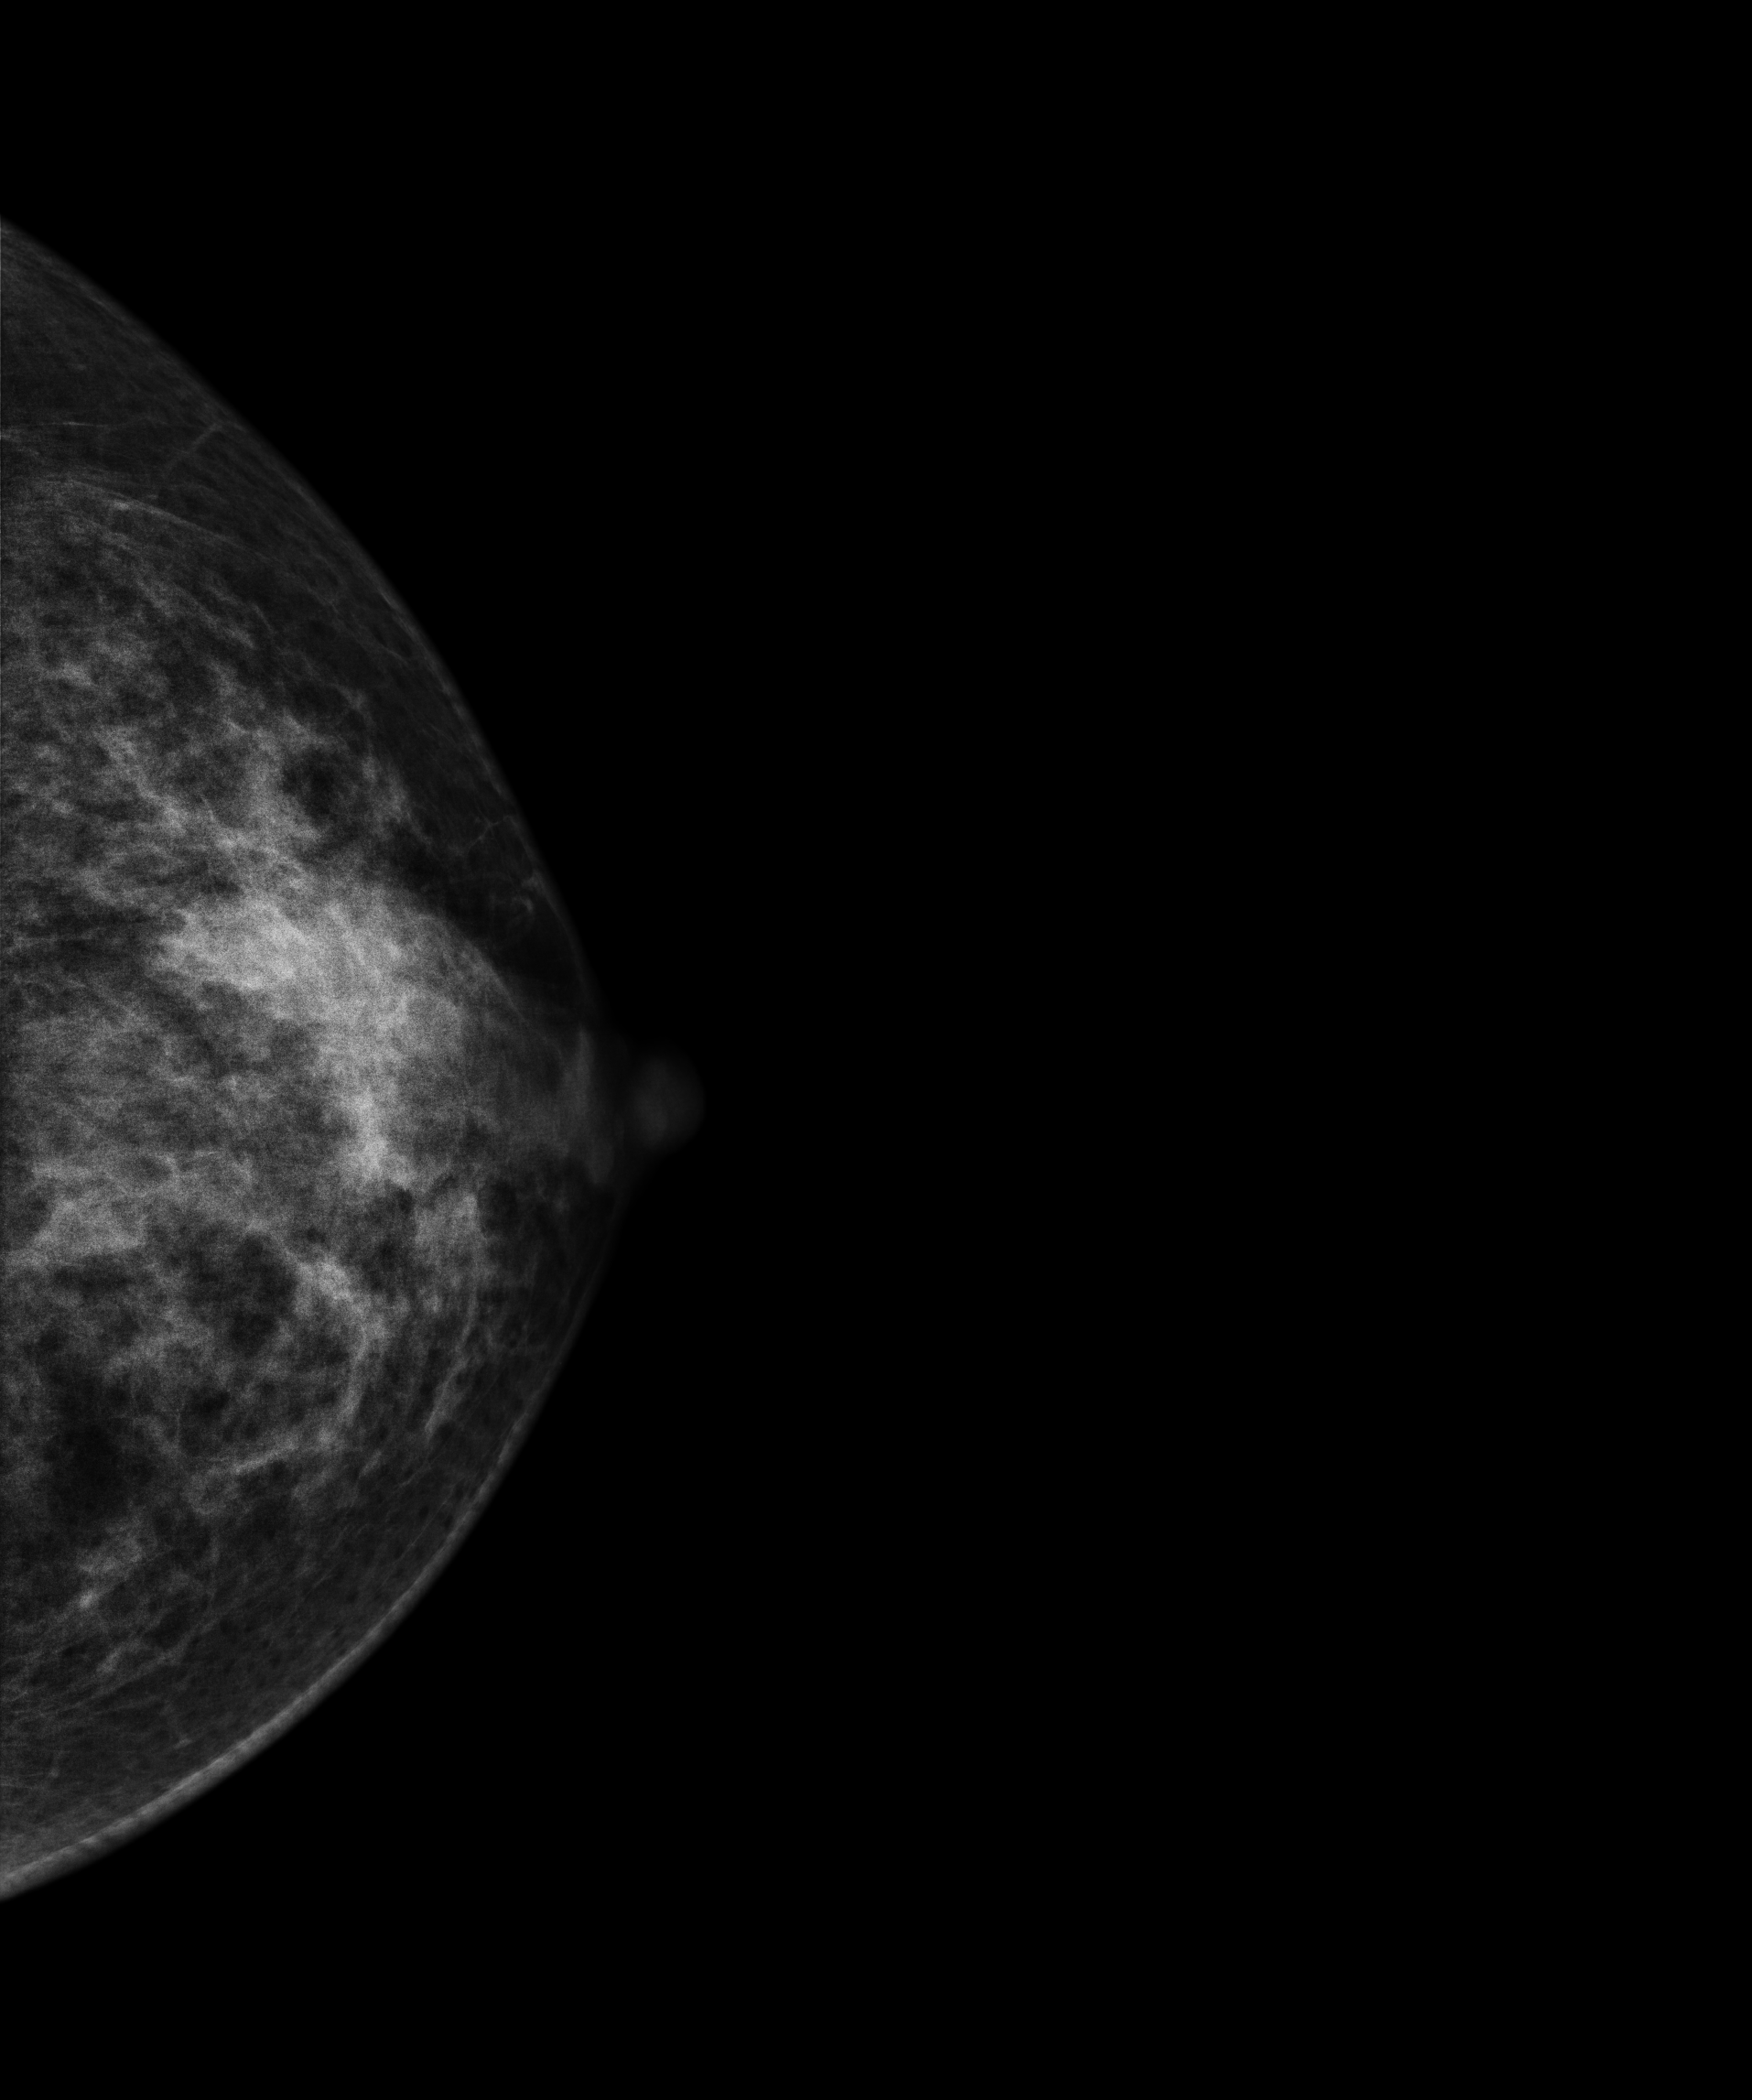
Left-breast mammogram, CC. 45-year-old patient.
Contralateral breast — no documented abnormality on this side.